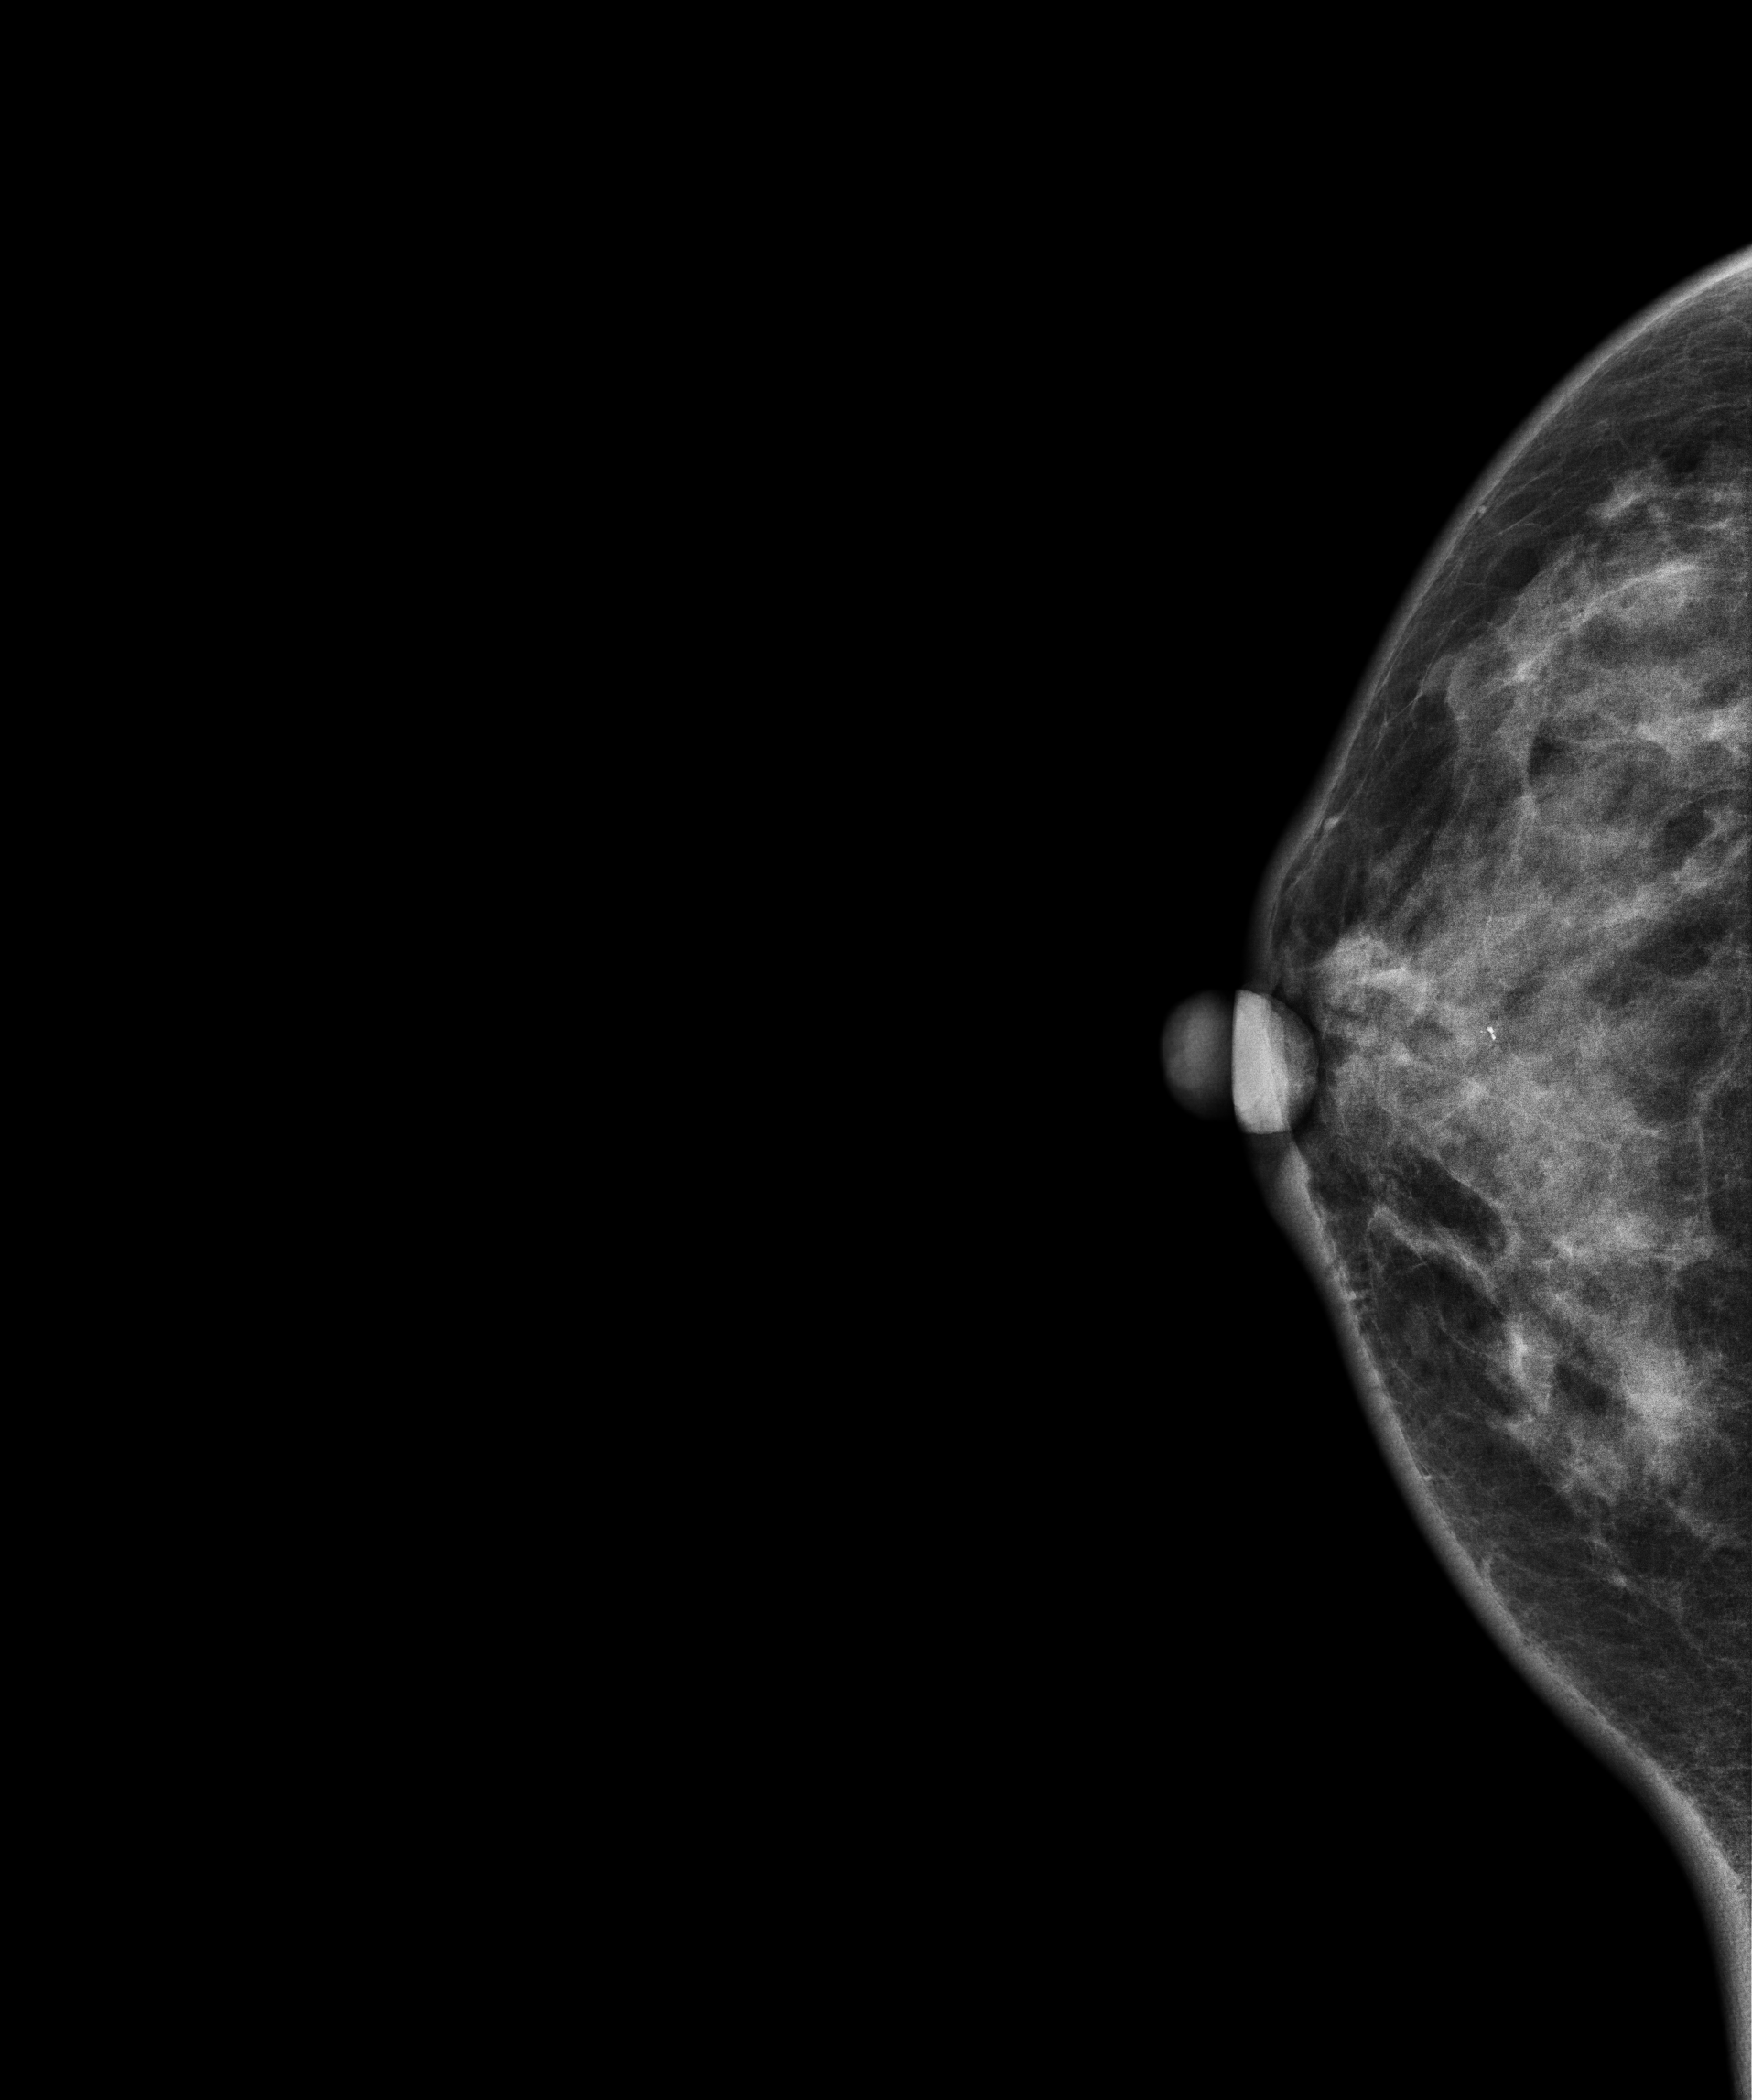
Mammogram — right cranio-caudal. Patient age 48.
Contralateral breast — no documented abnormality on this side.